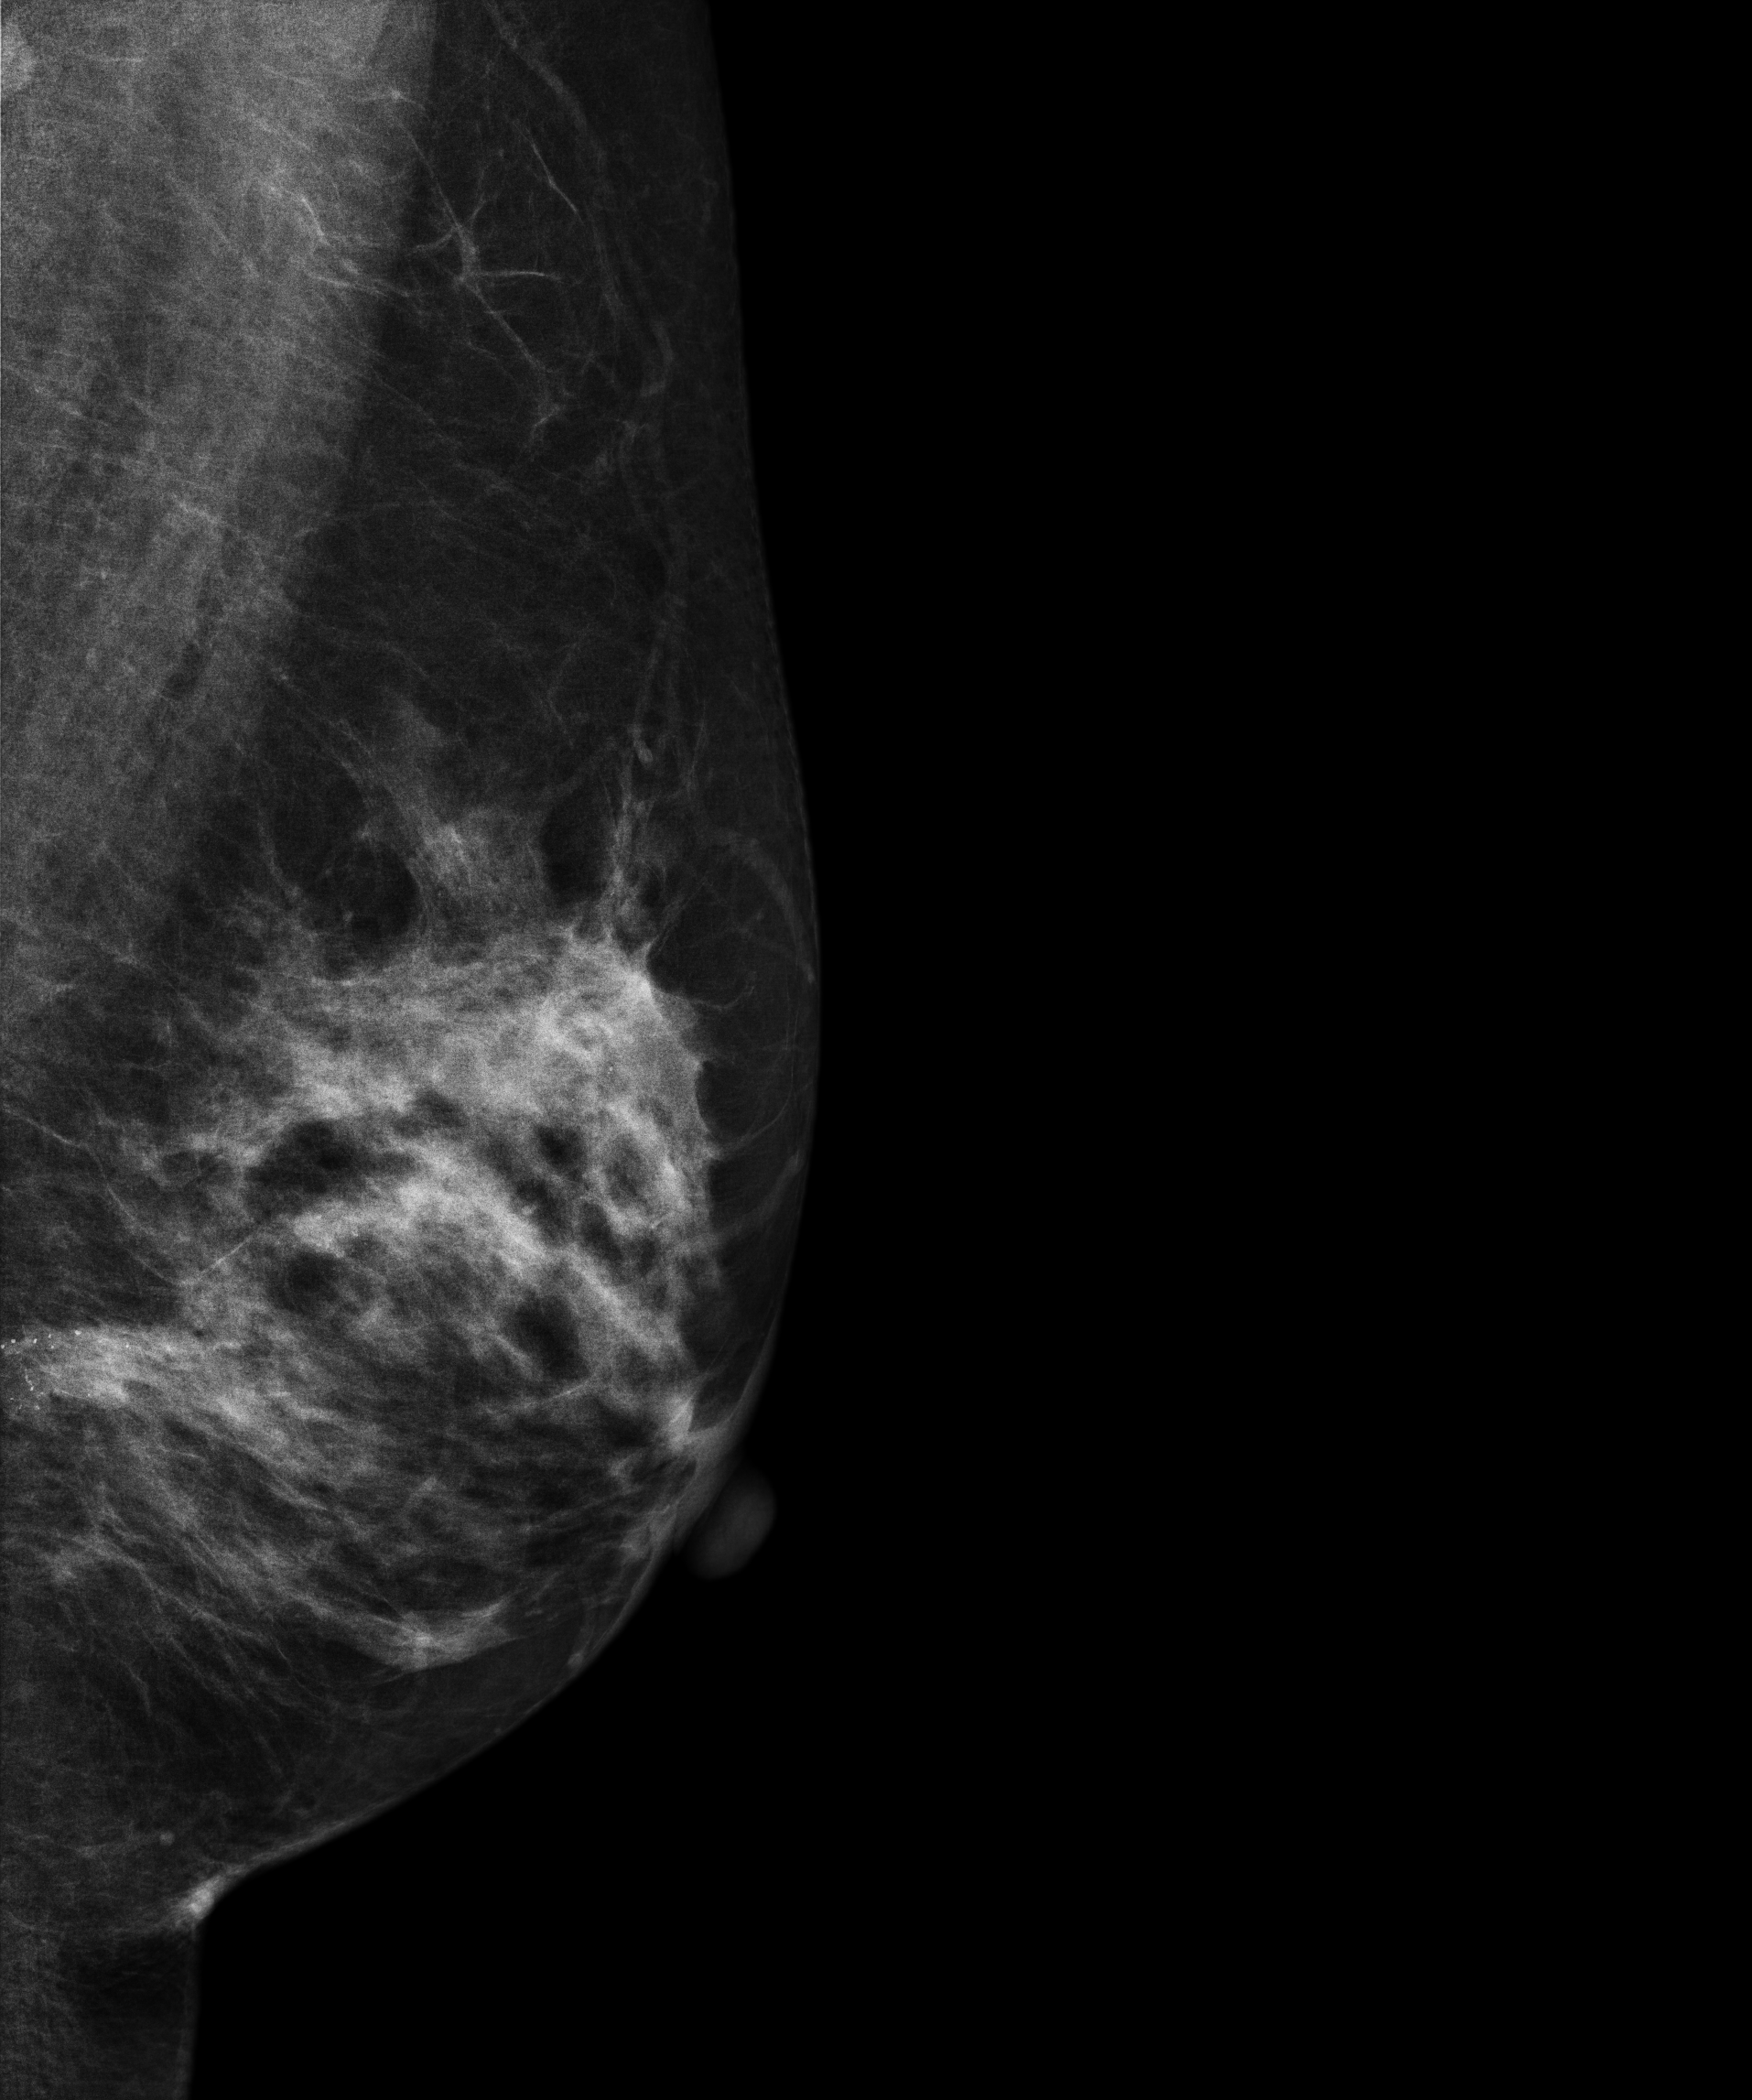
Digital mammography. Left breast, medio-lateral oblique projection. 67-year-old patient.
This breast has a mass and calcifications, histologically confirmed malignant.